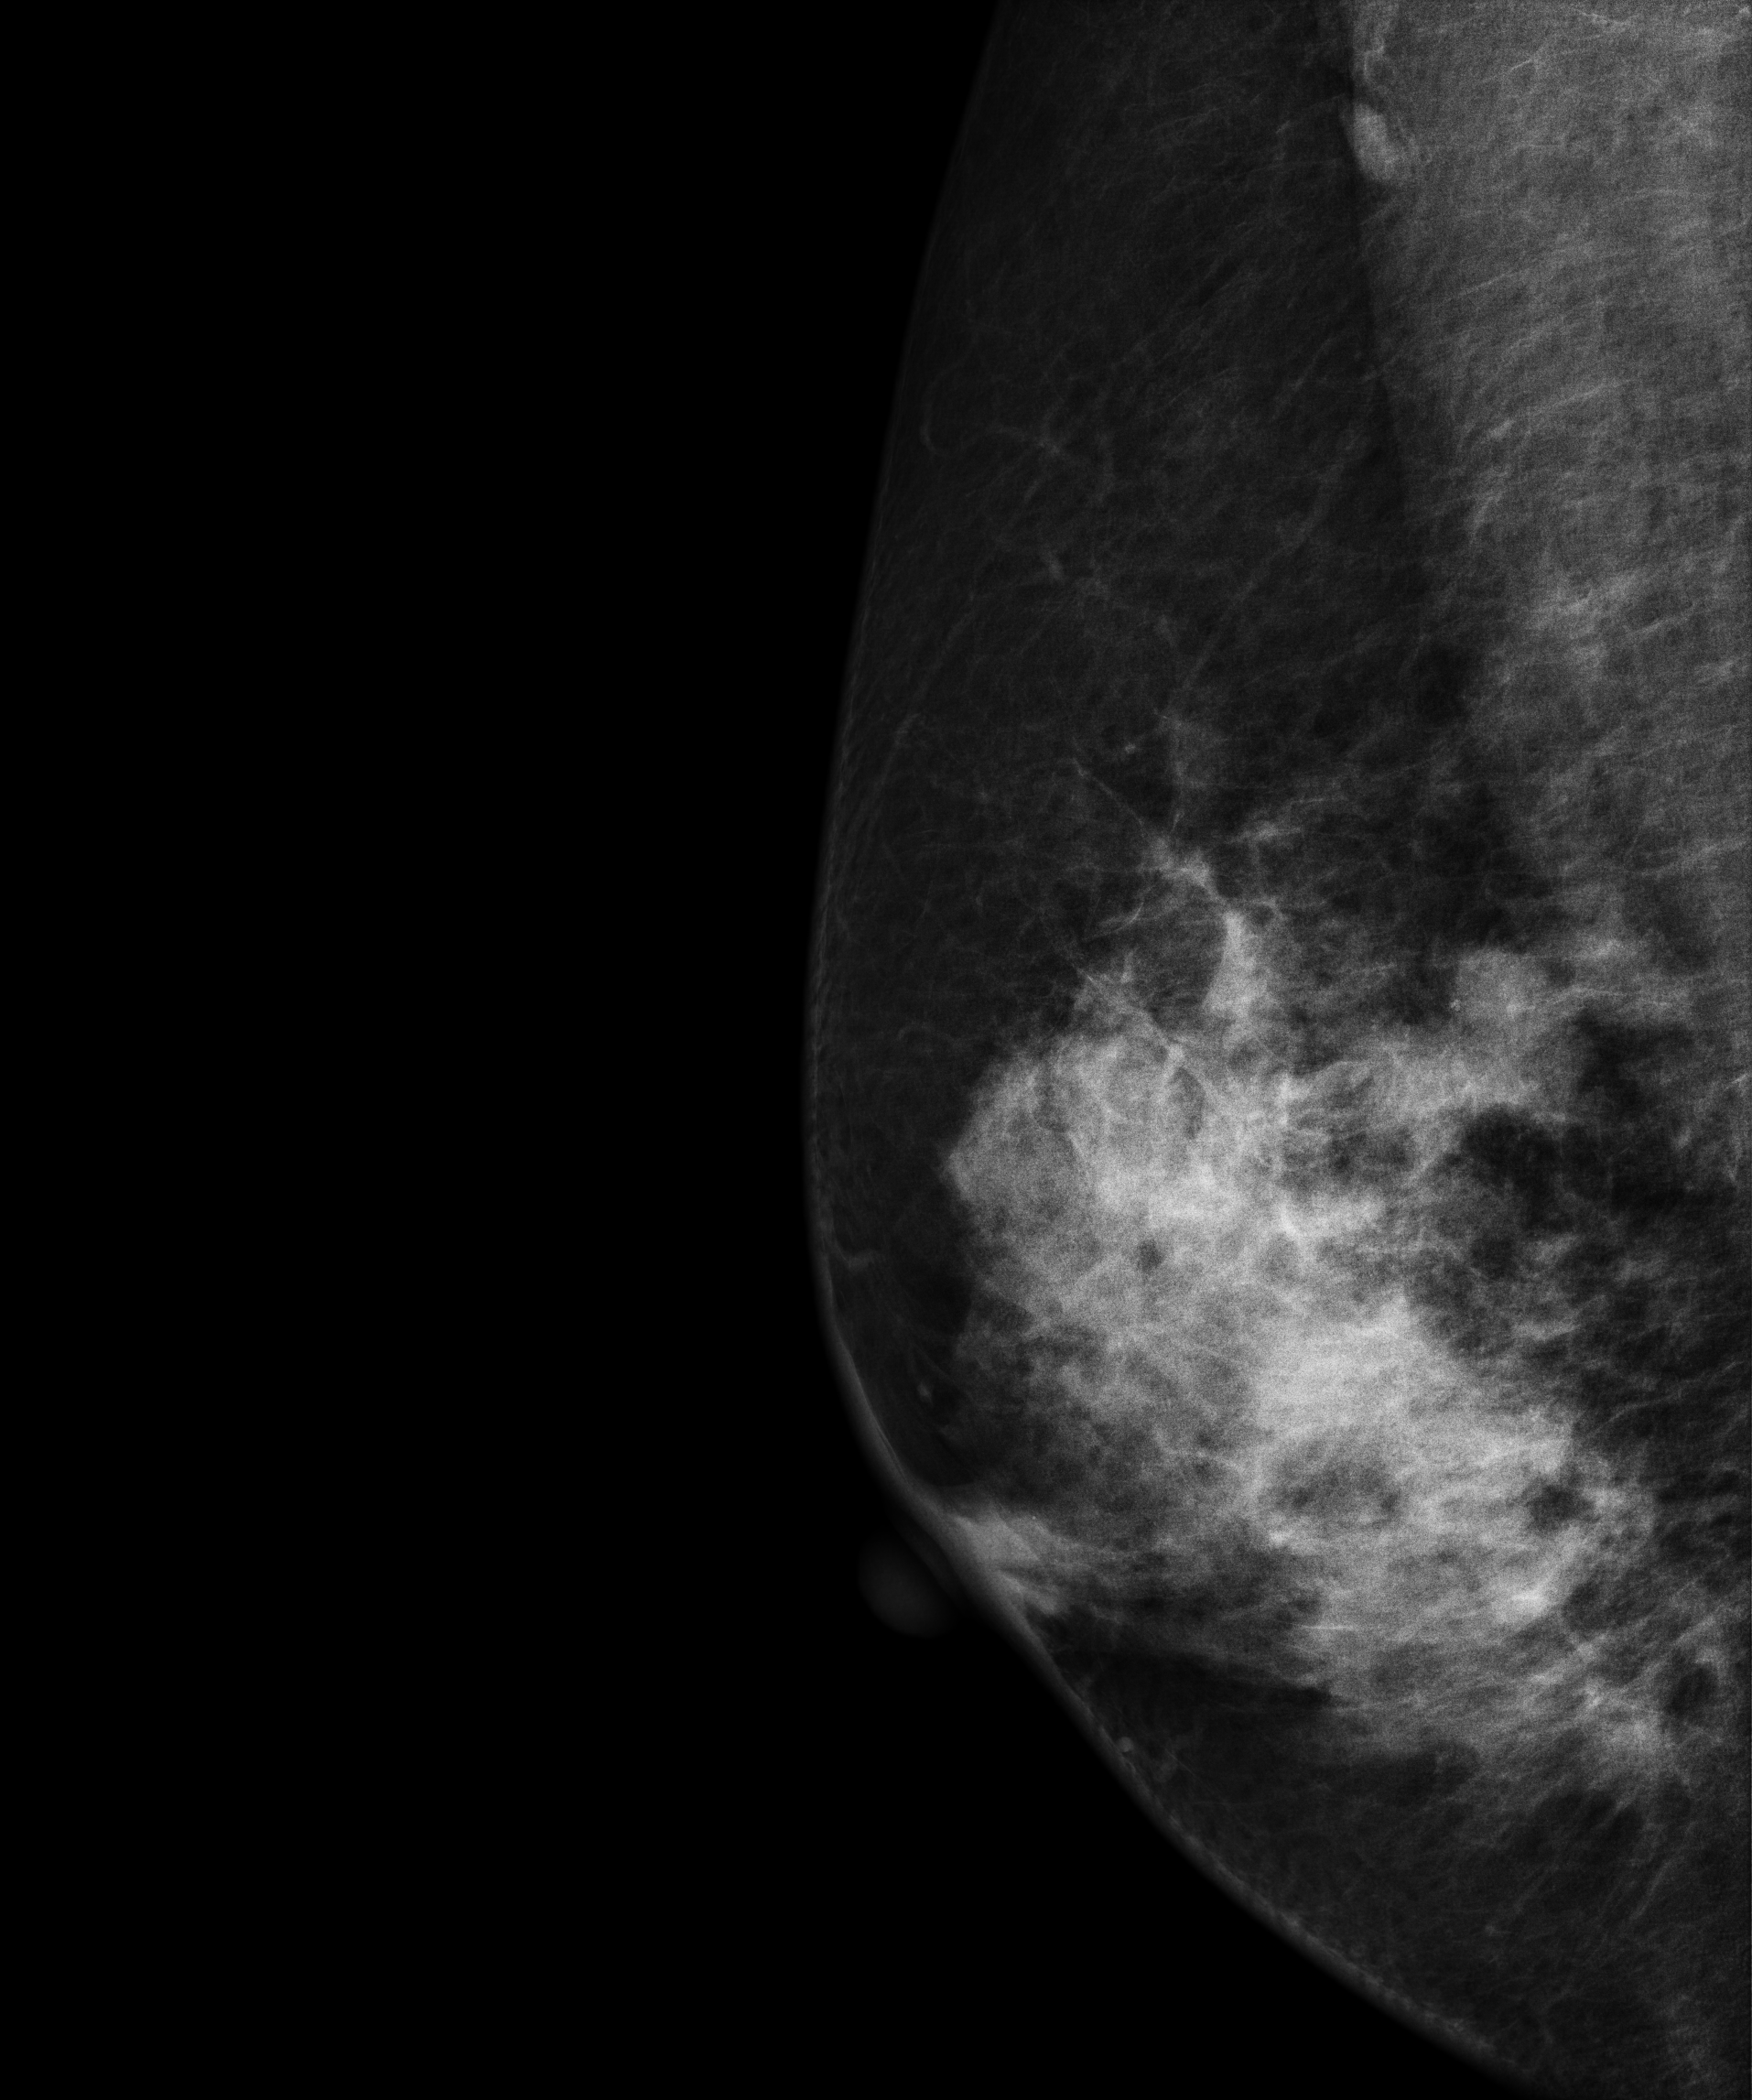
Mammogram, right breast, MLO view. Patient age 52.
This breast has a mass, pathology-confirmed malignant.